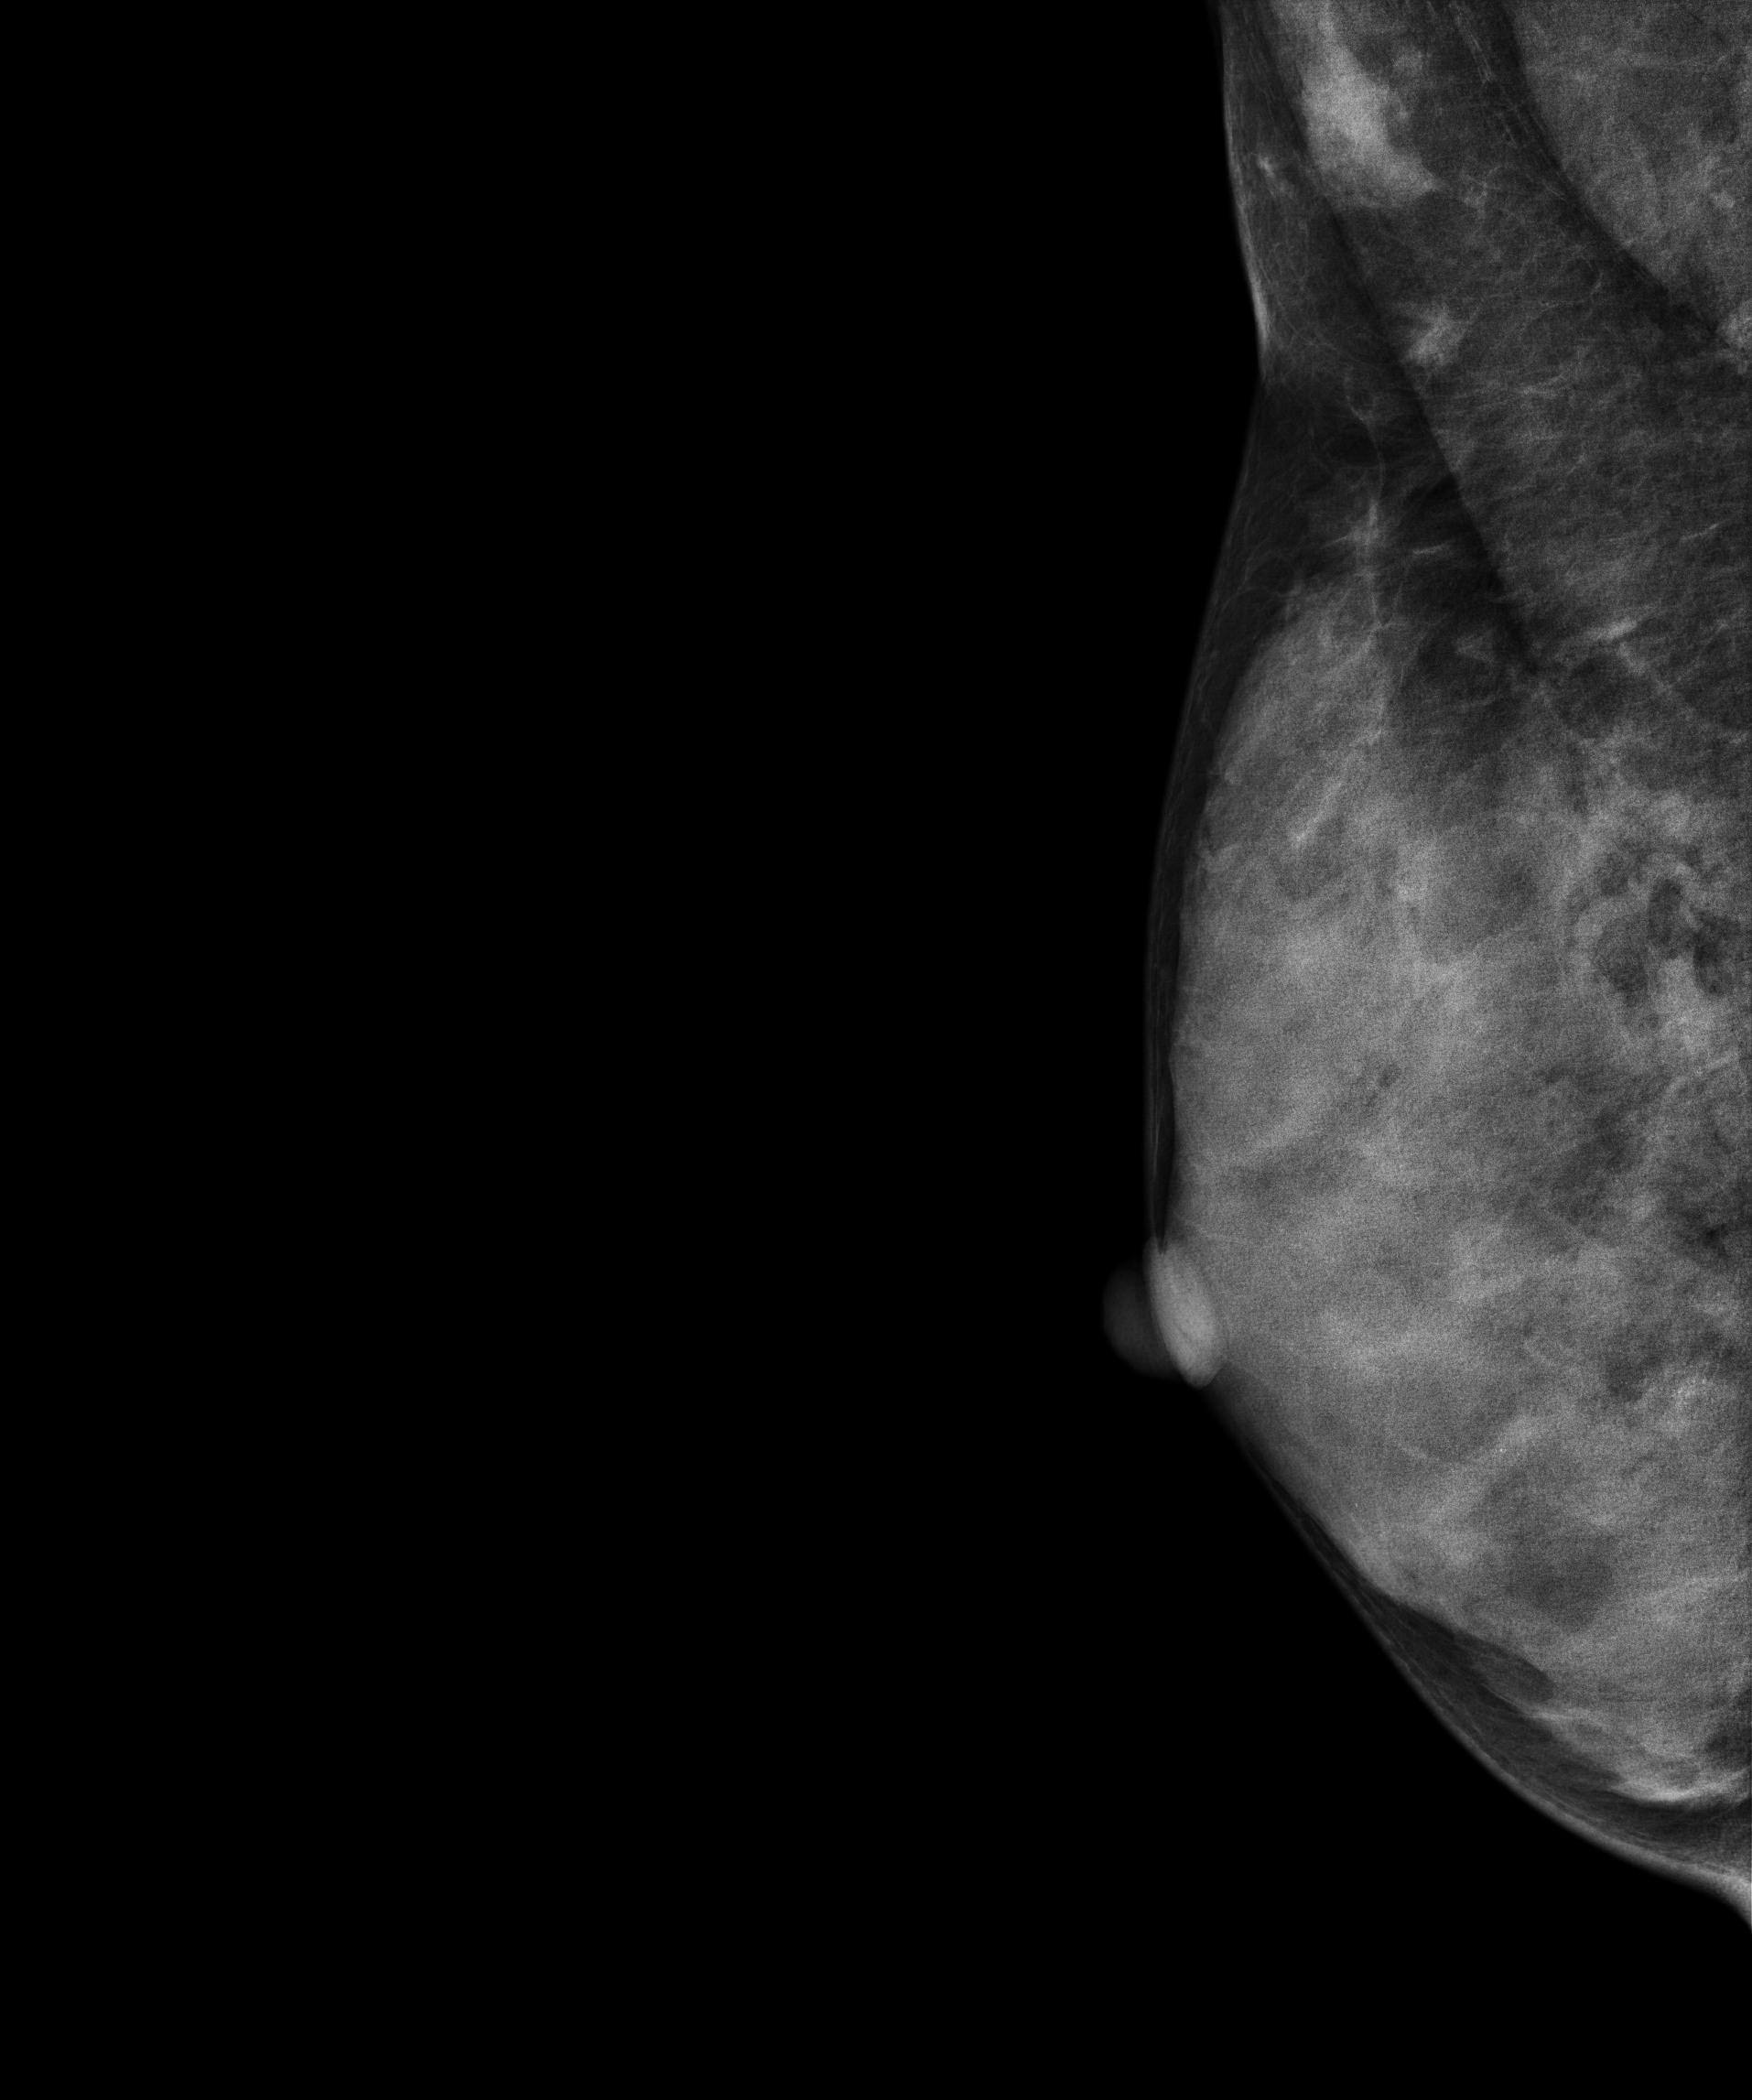
Mammogram — right medio-lateral oblique. 42-year-old patient.
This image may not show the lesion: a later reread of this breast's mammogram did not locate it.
This breast has a mass, biopsy-proven benign.